Mammogram — right medio-lateral oblique. 52 y/o patient.
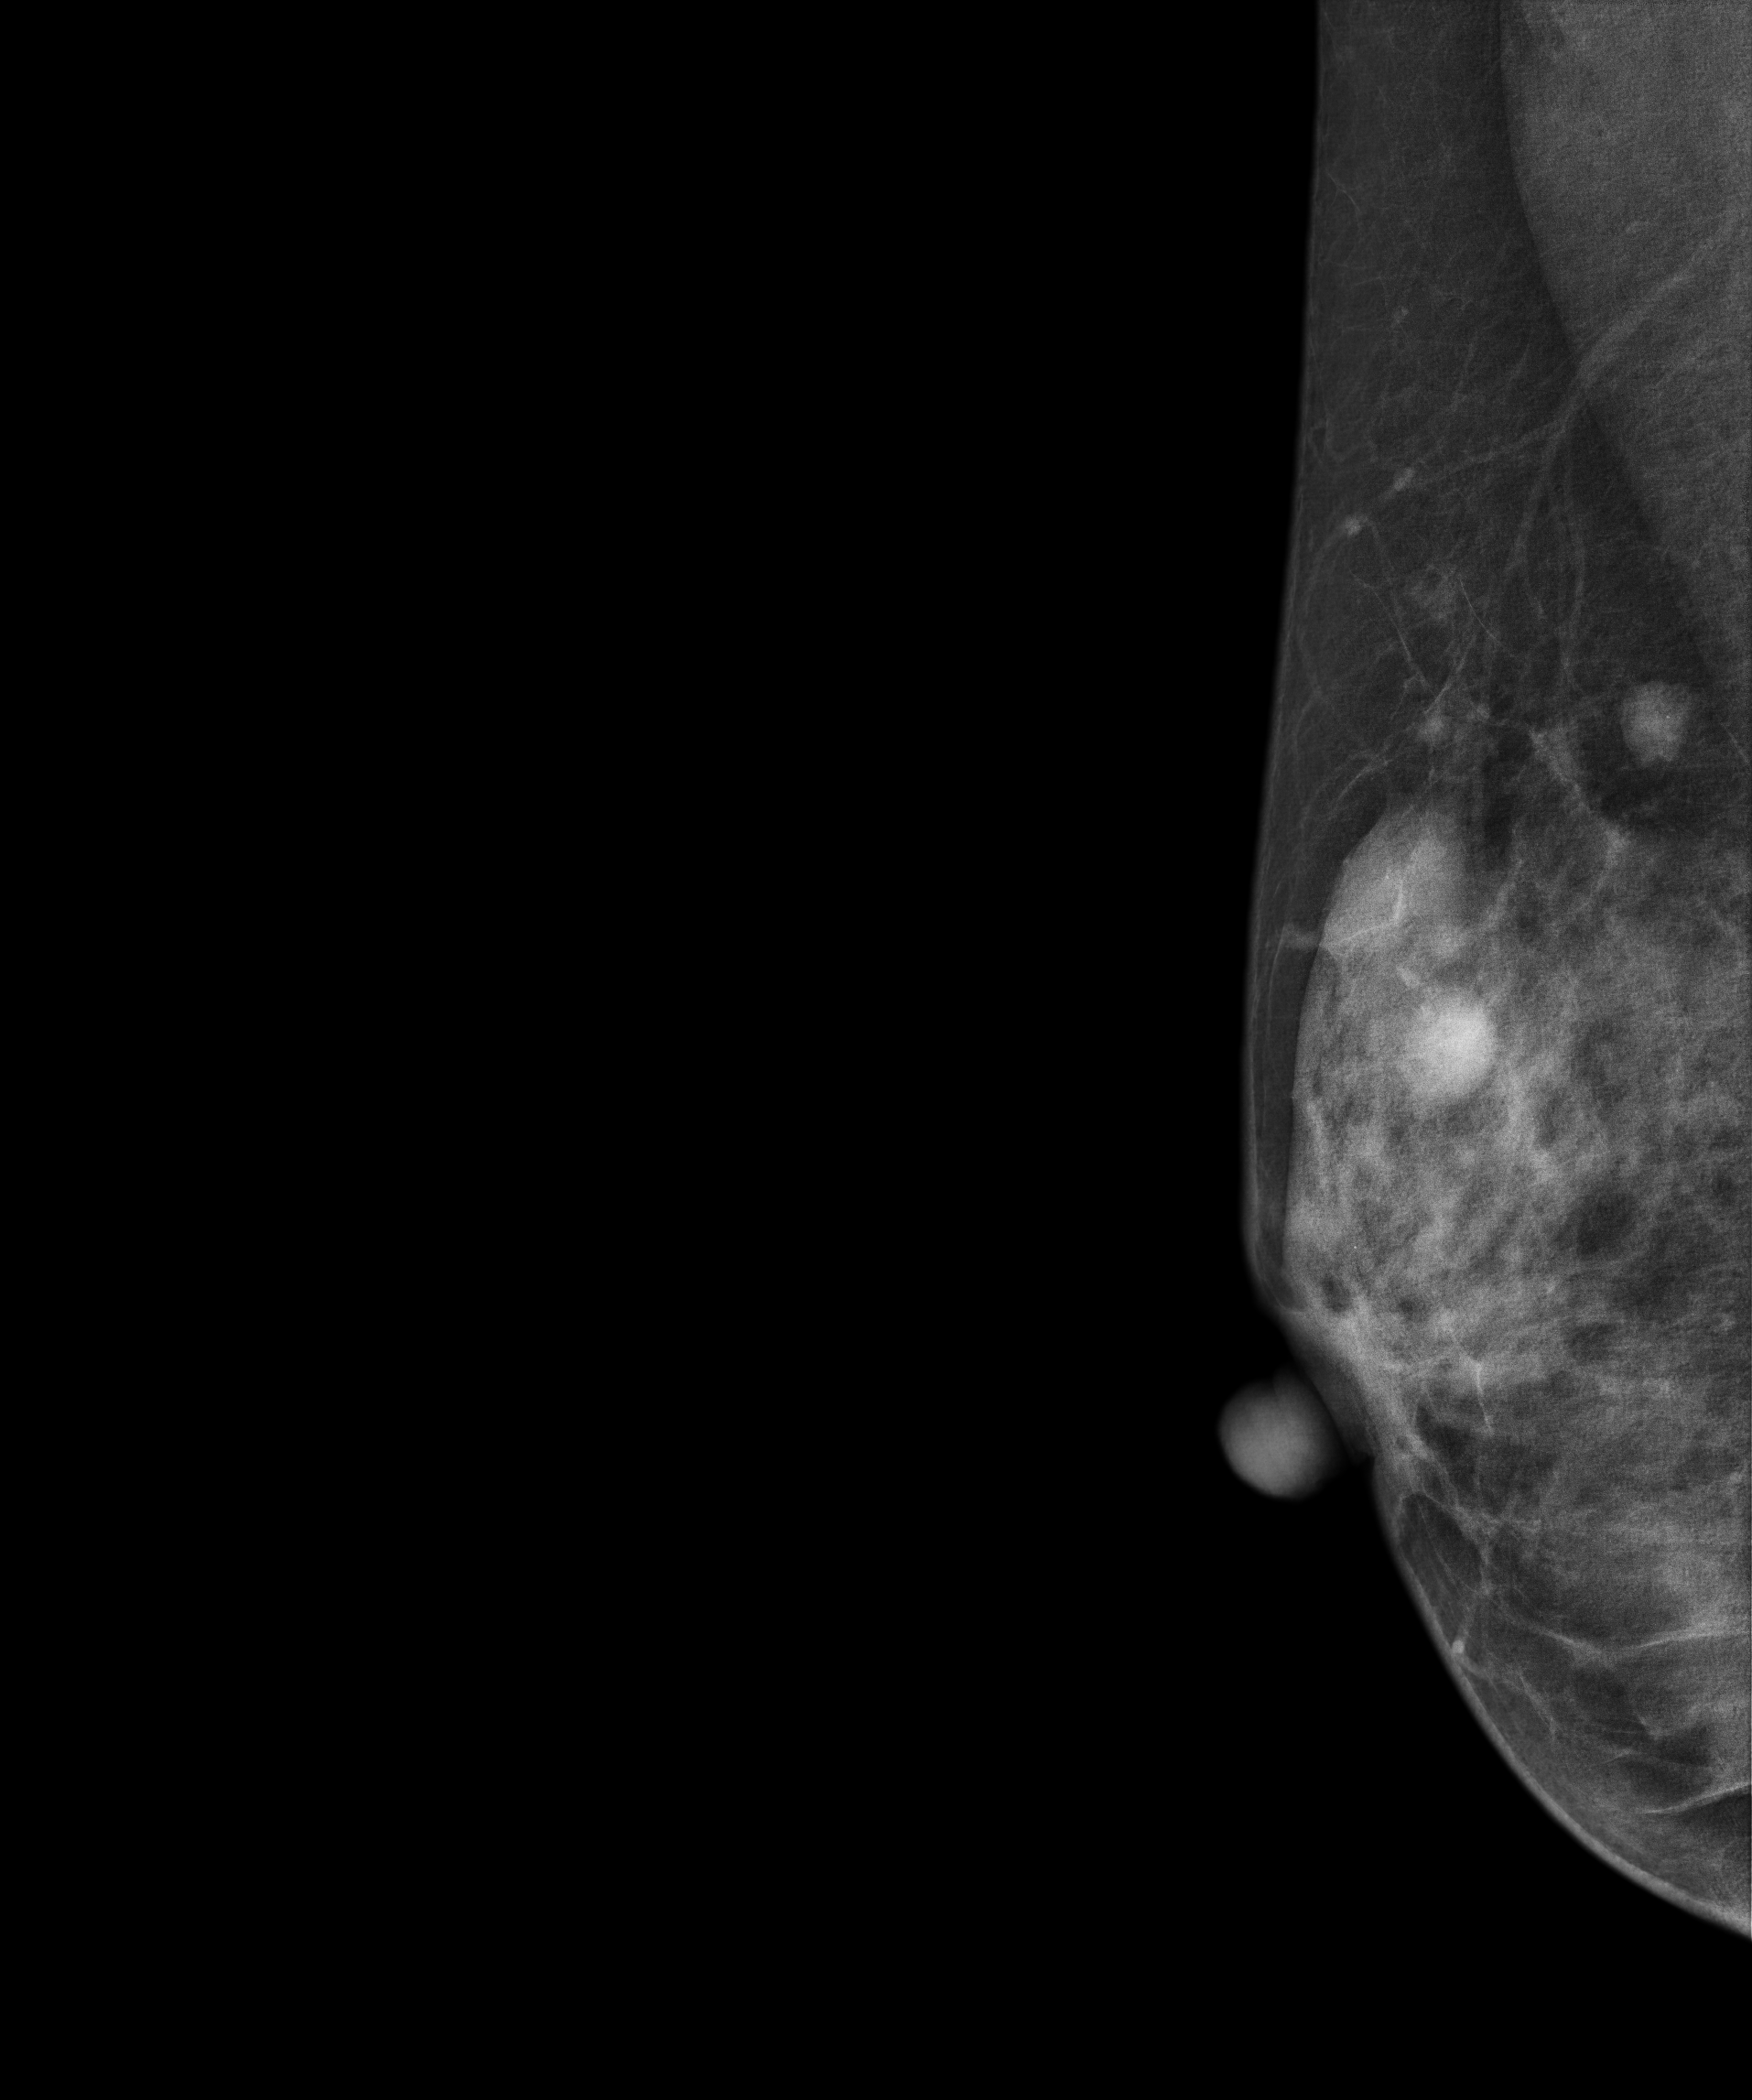
This breast has a mass, histologically confirmed benign.